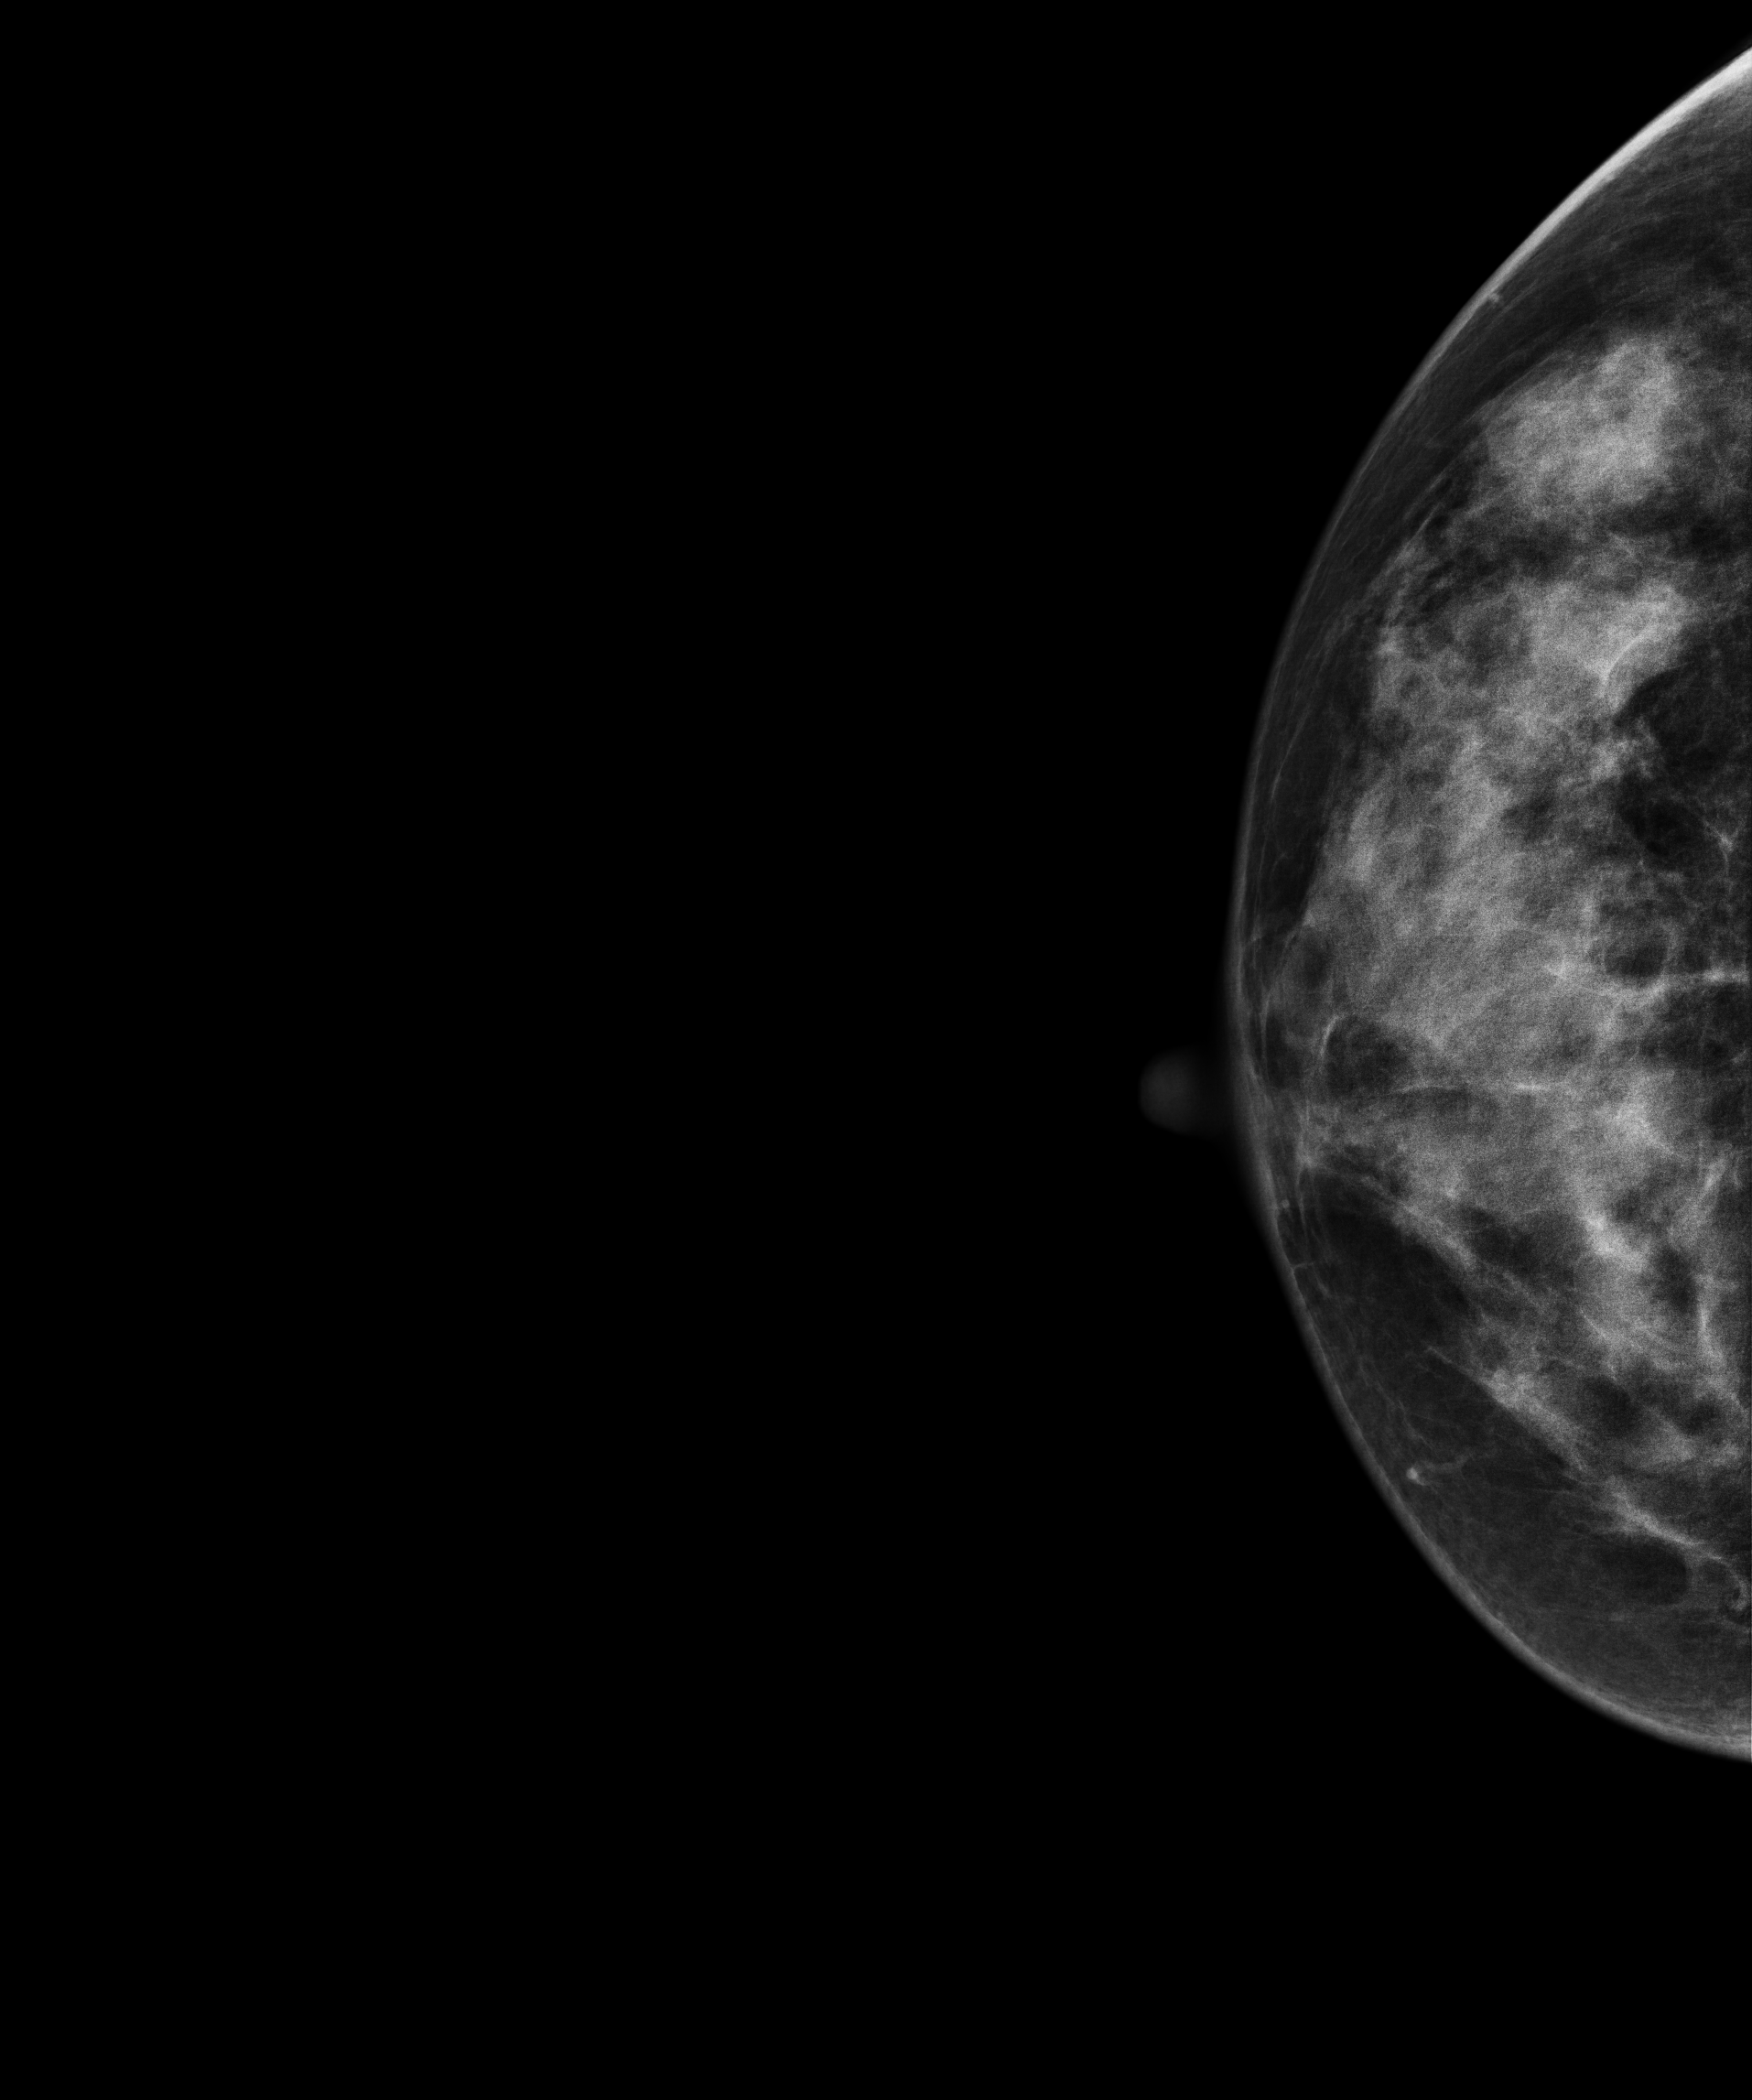
Mammogram — right CC. Patient age 43.
Contralateral breast — no documented abnormality on this side.